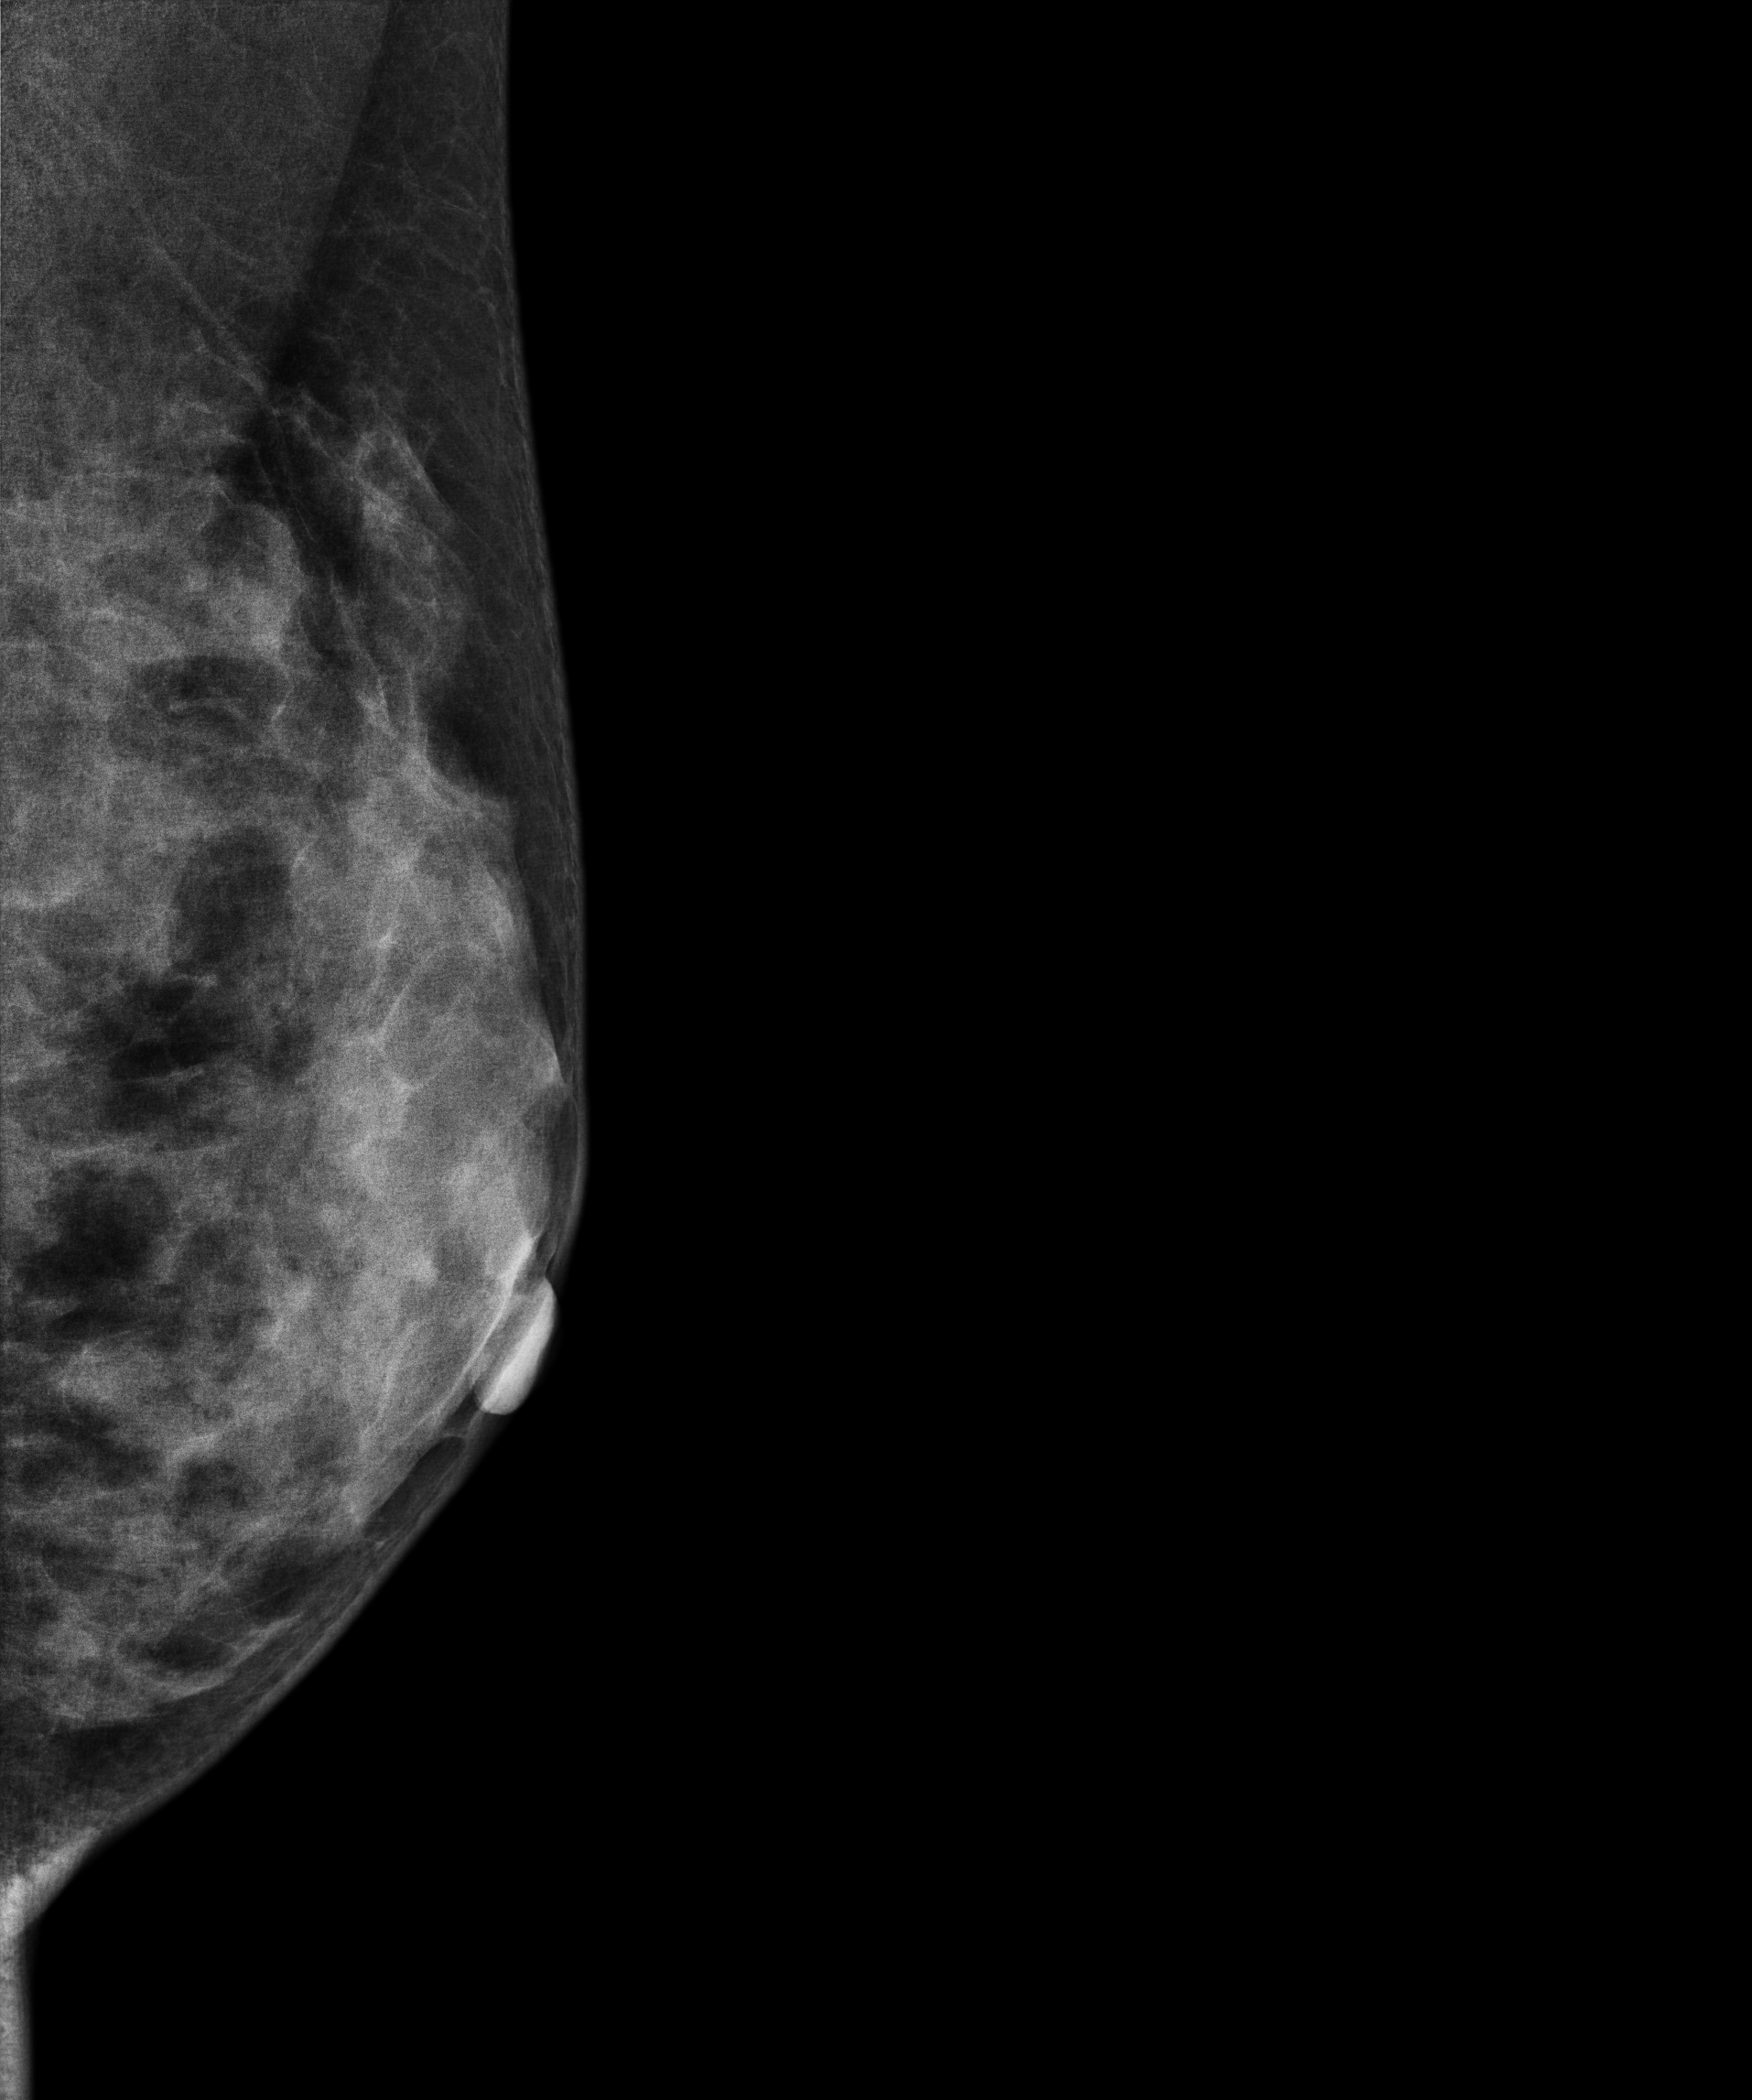
Mammogram — left medio-lateral oblique. 42-year-old patient.
Contralateral breast — no documented abnormality on this side.